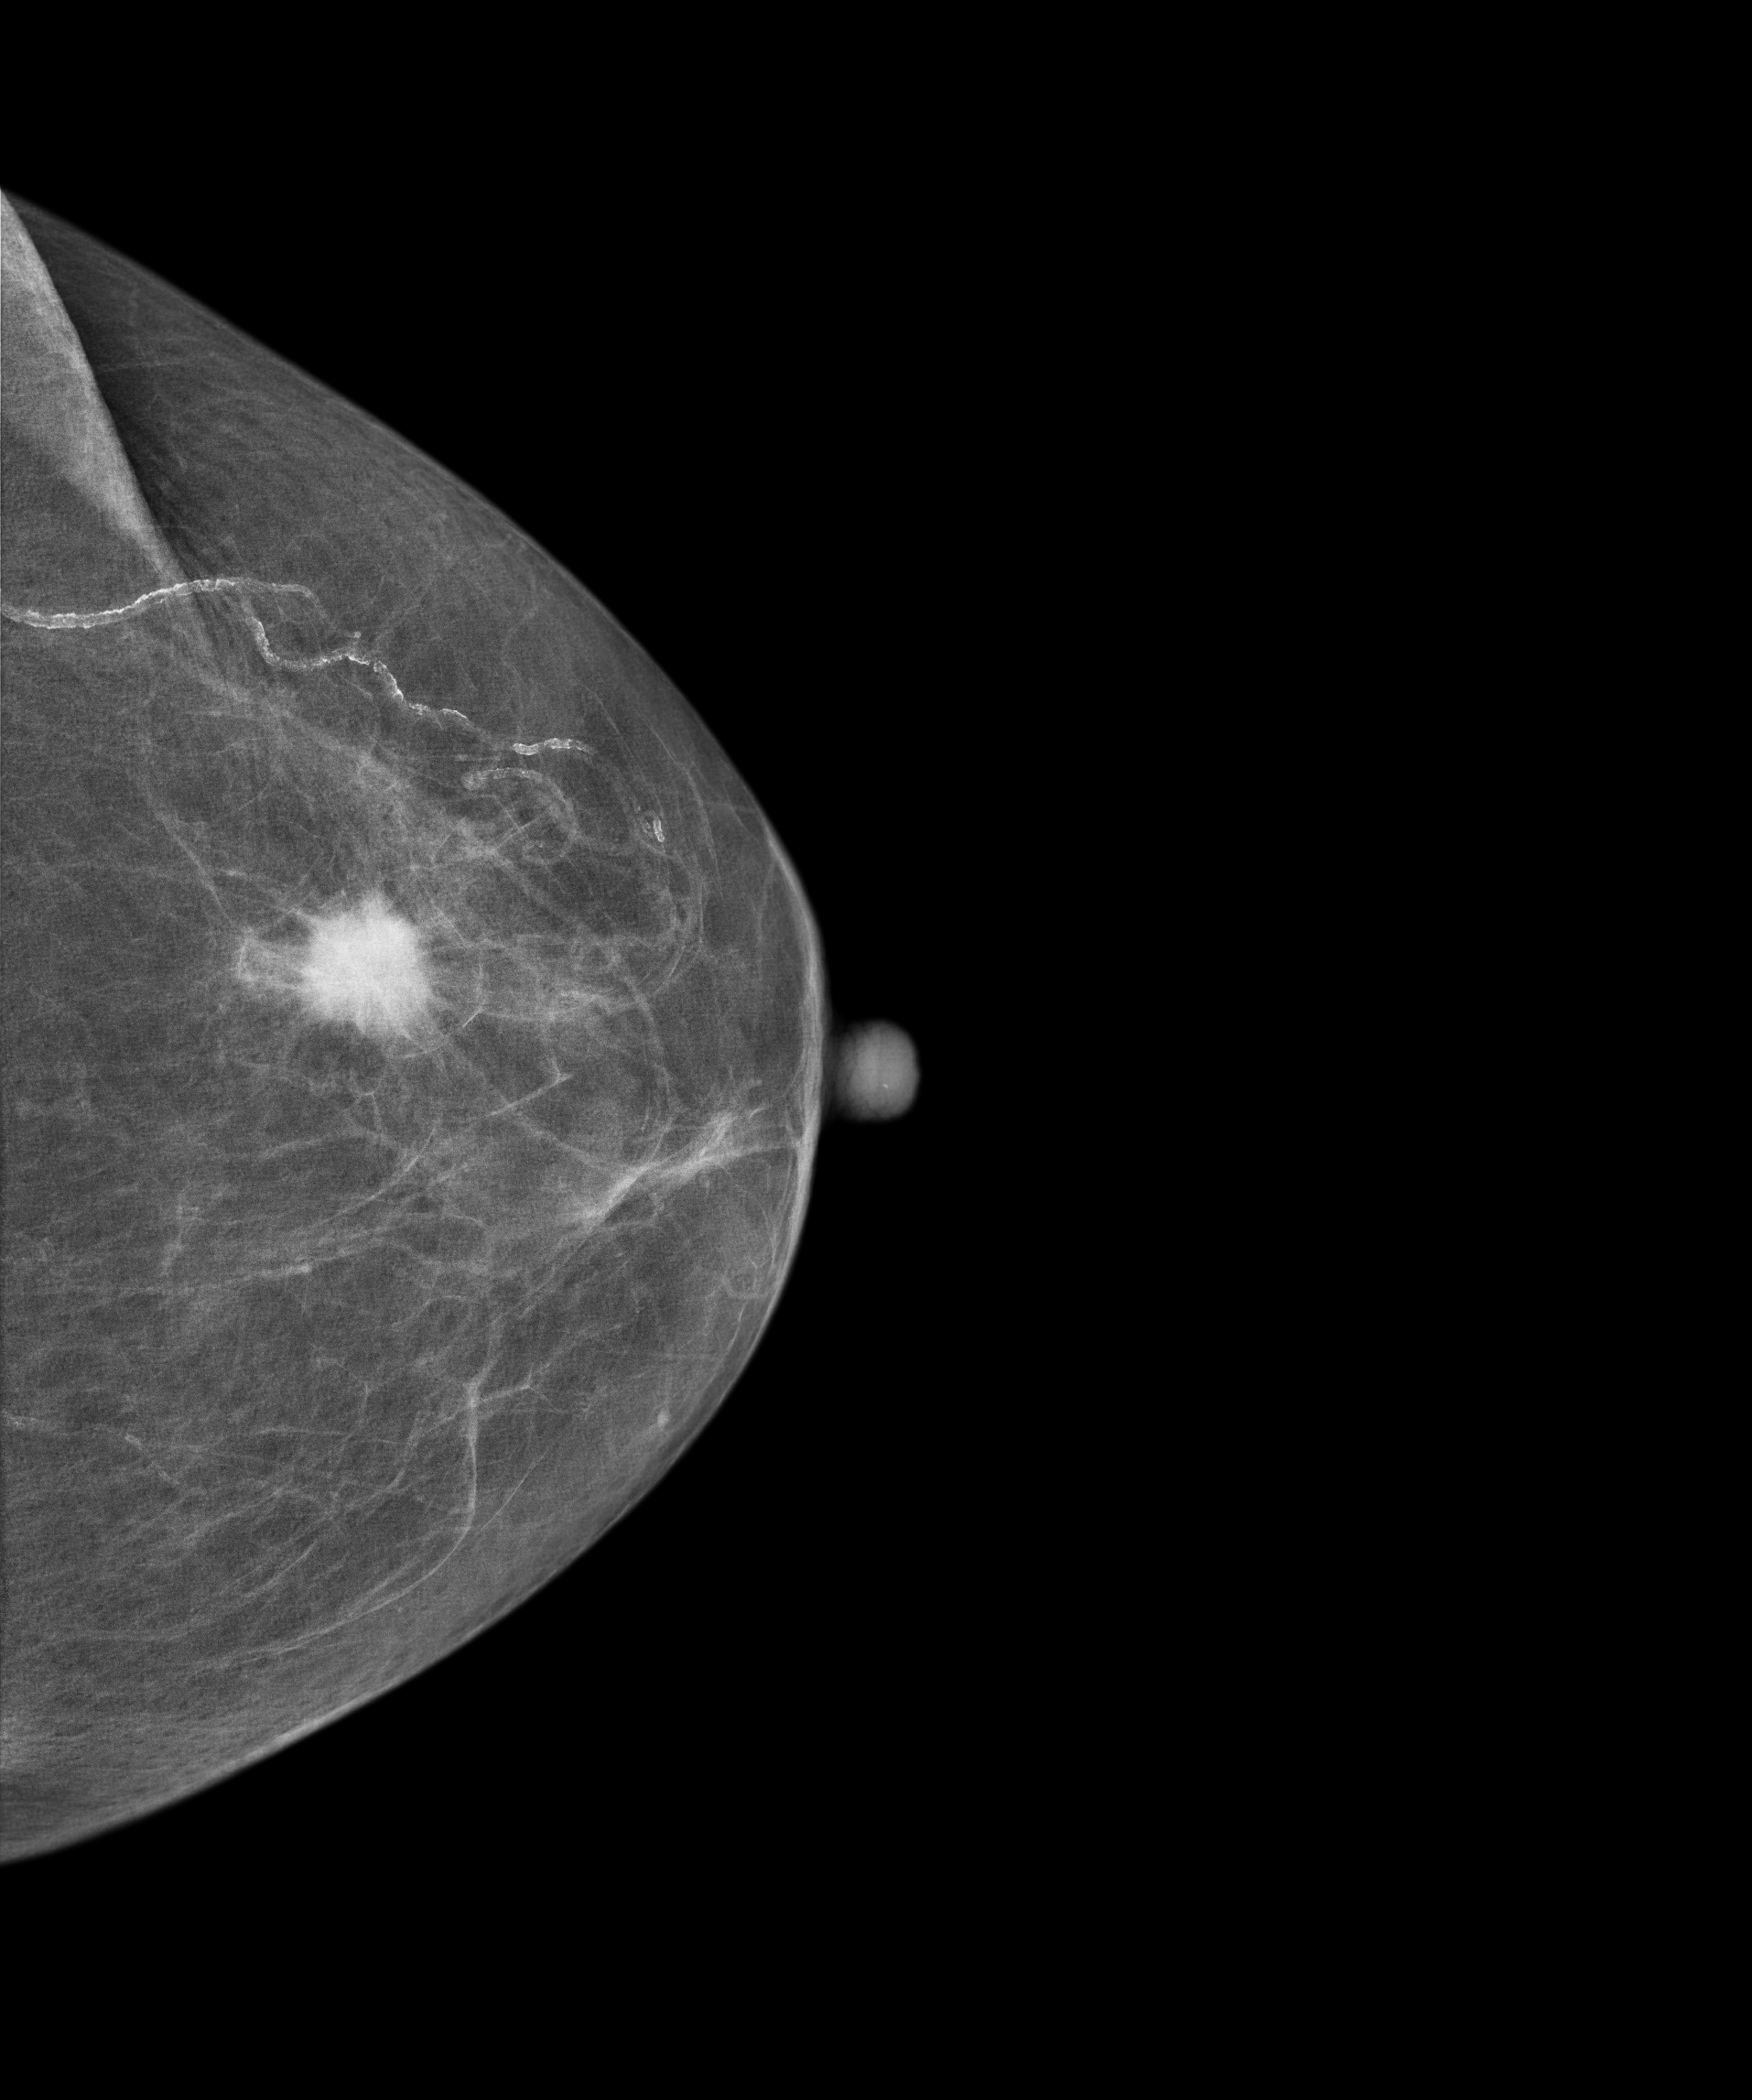
Left-breast mammogram, cranio-caudal. Patient age 74.
This breast has a mass, biopsy-confirmed malignant. Molecular subtype: luminal B.